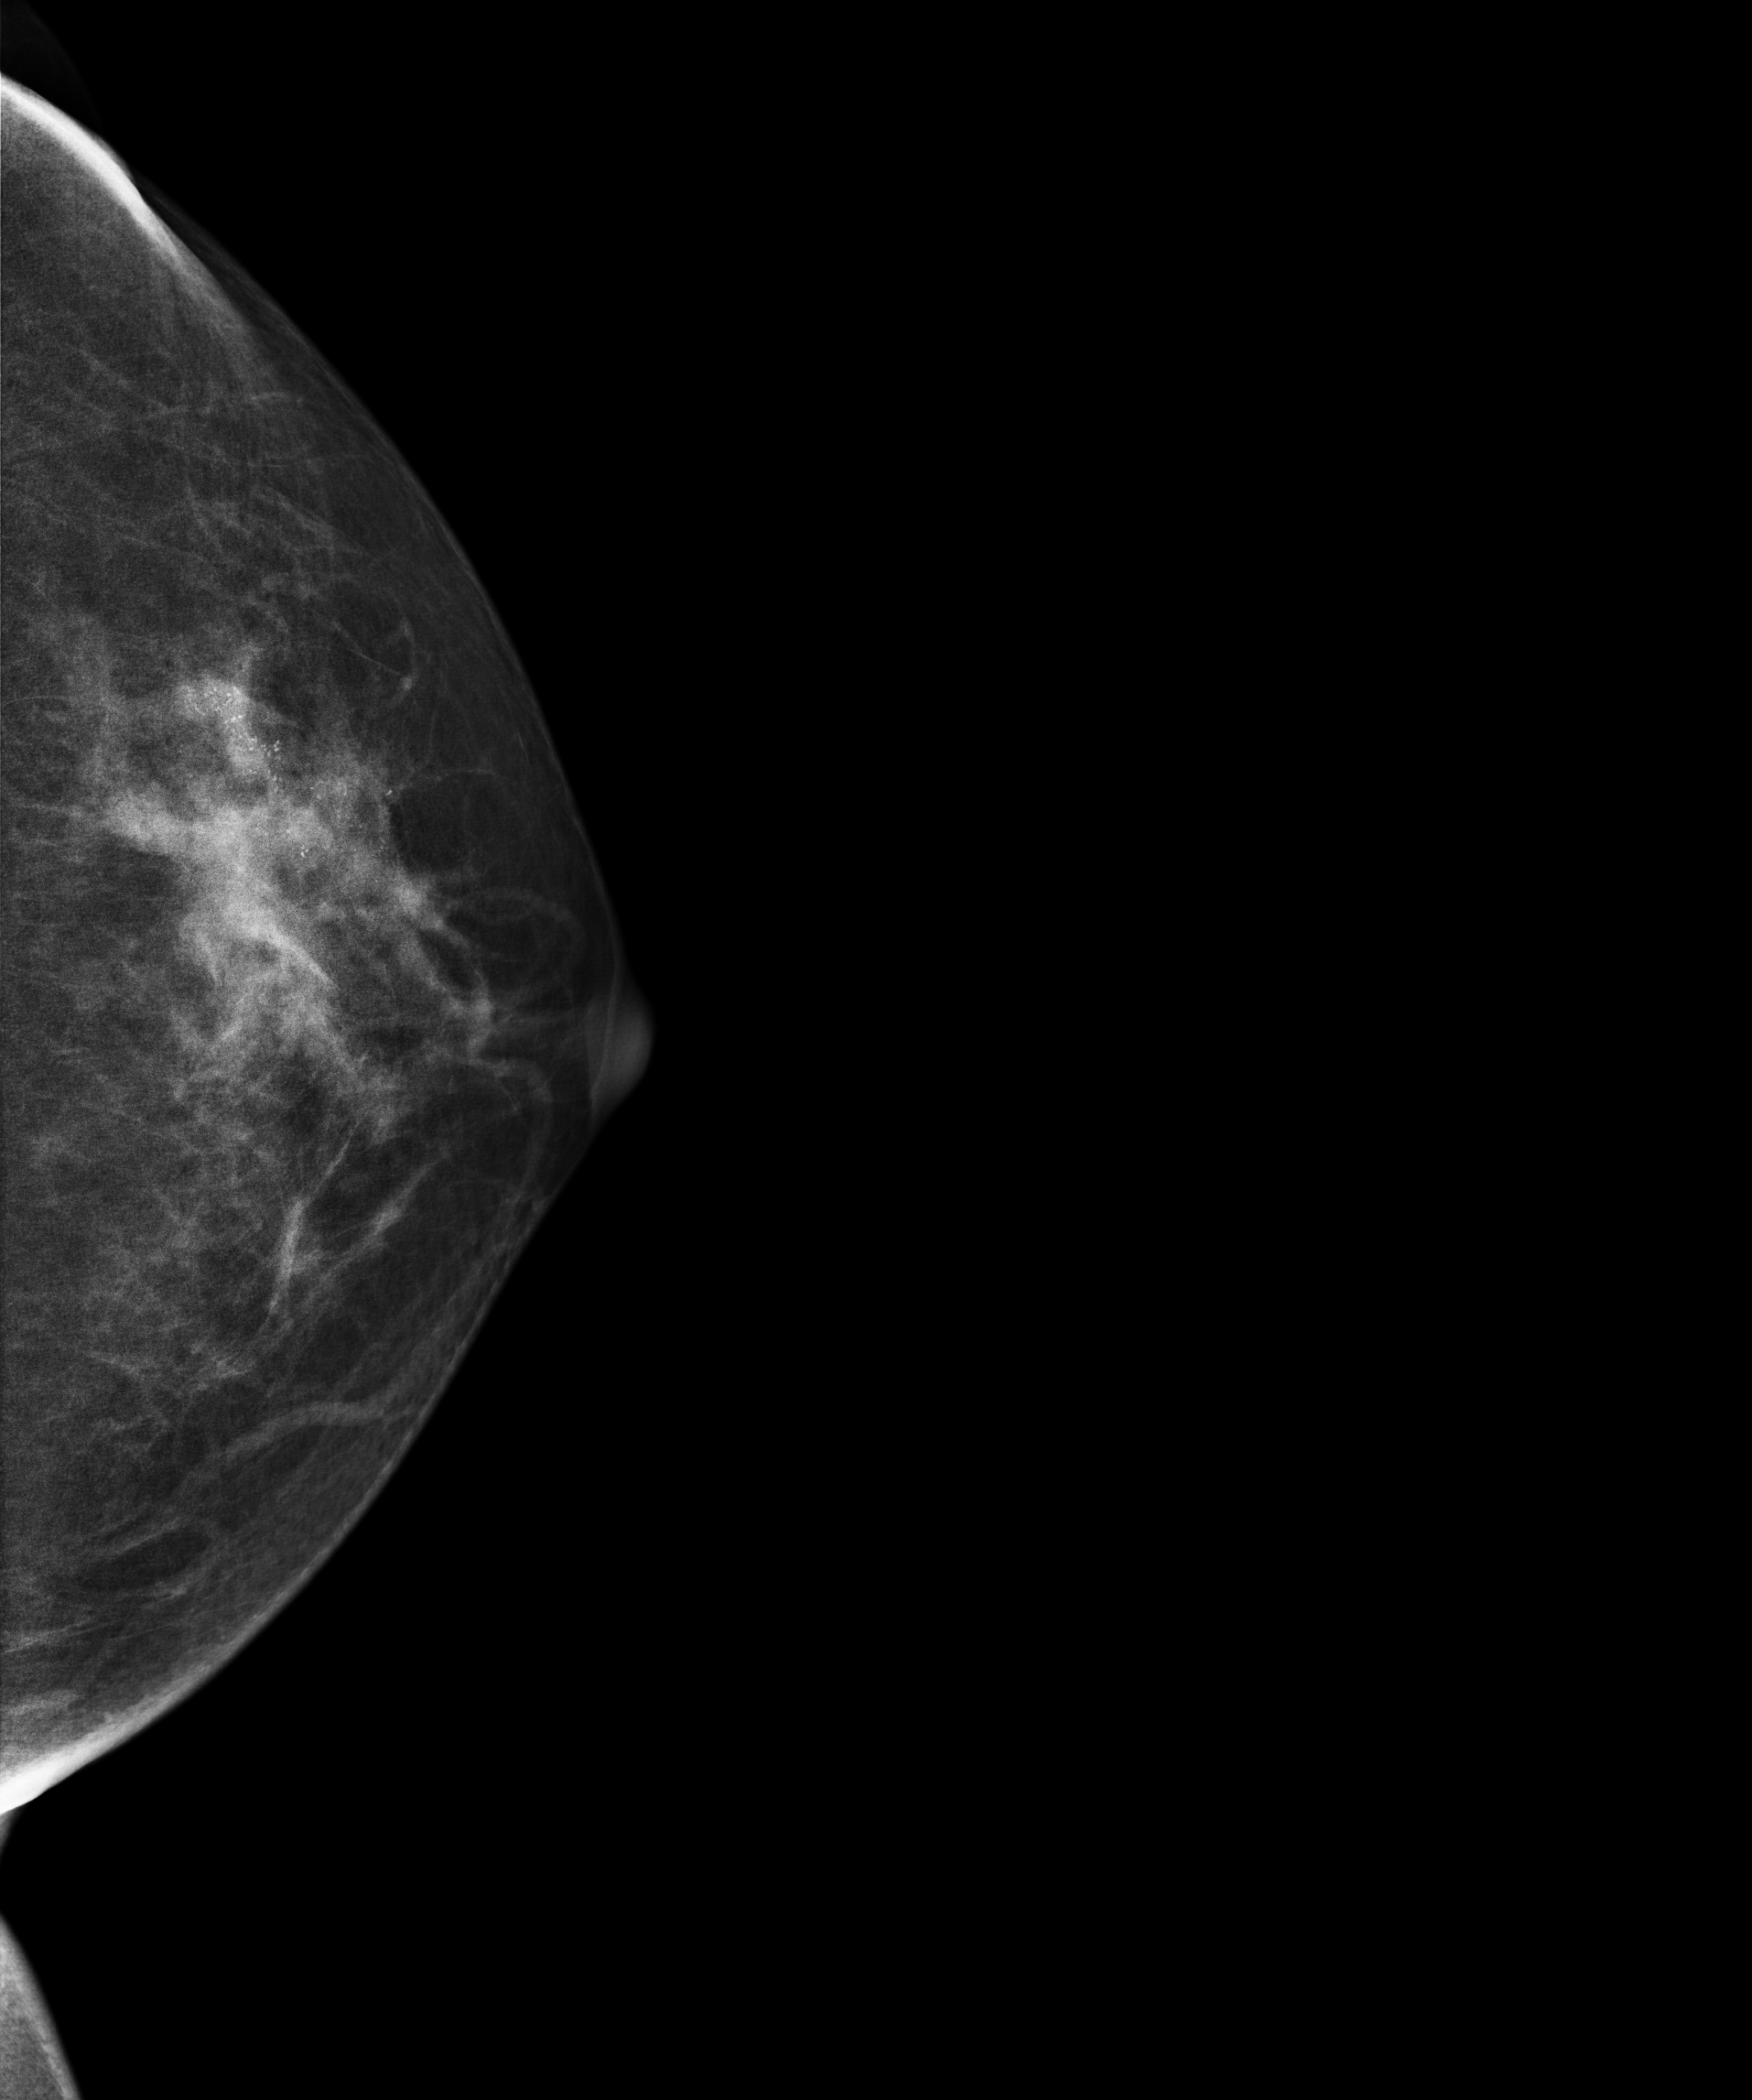
CC mammogram of the left breast. Patient age 53.
This breast has a mass and calcifications, biopsy-proven malignant.